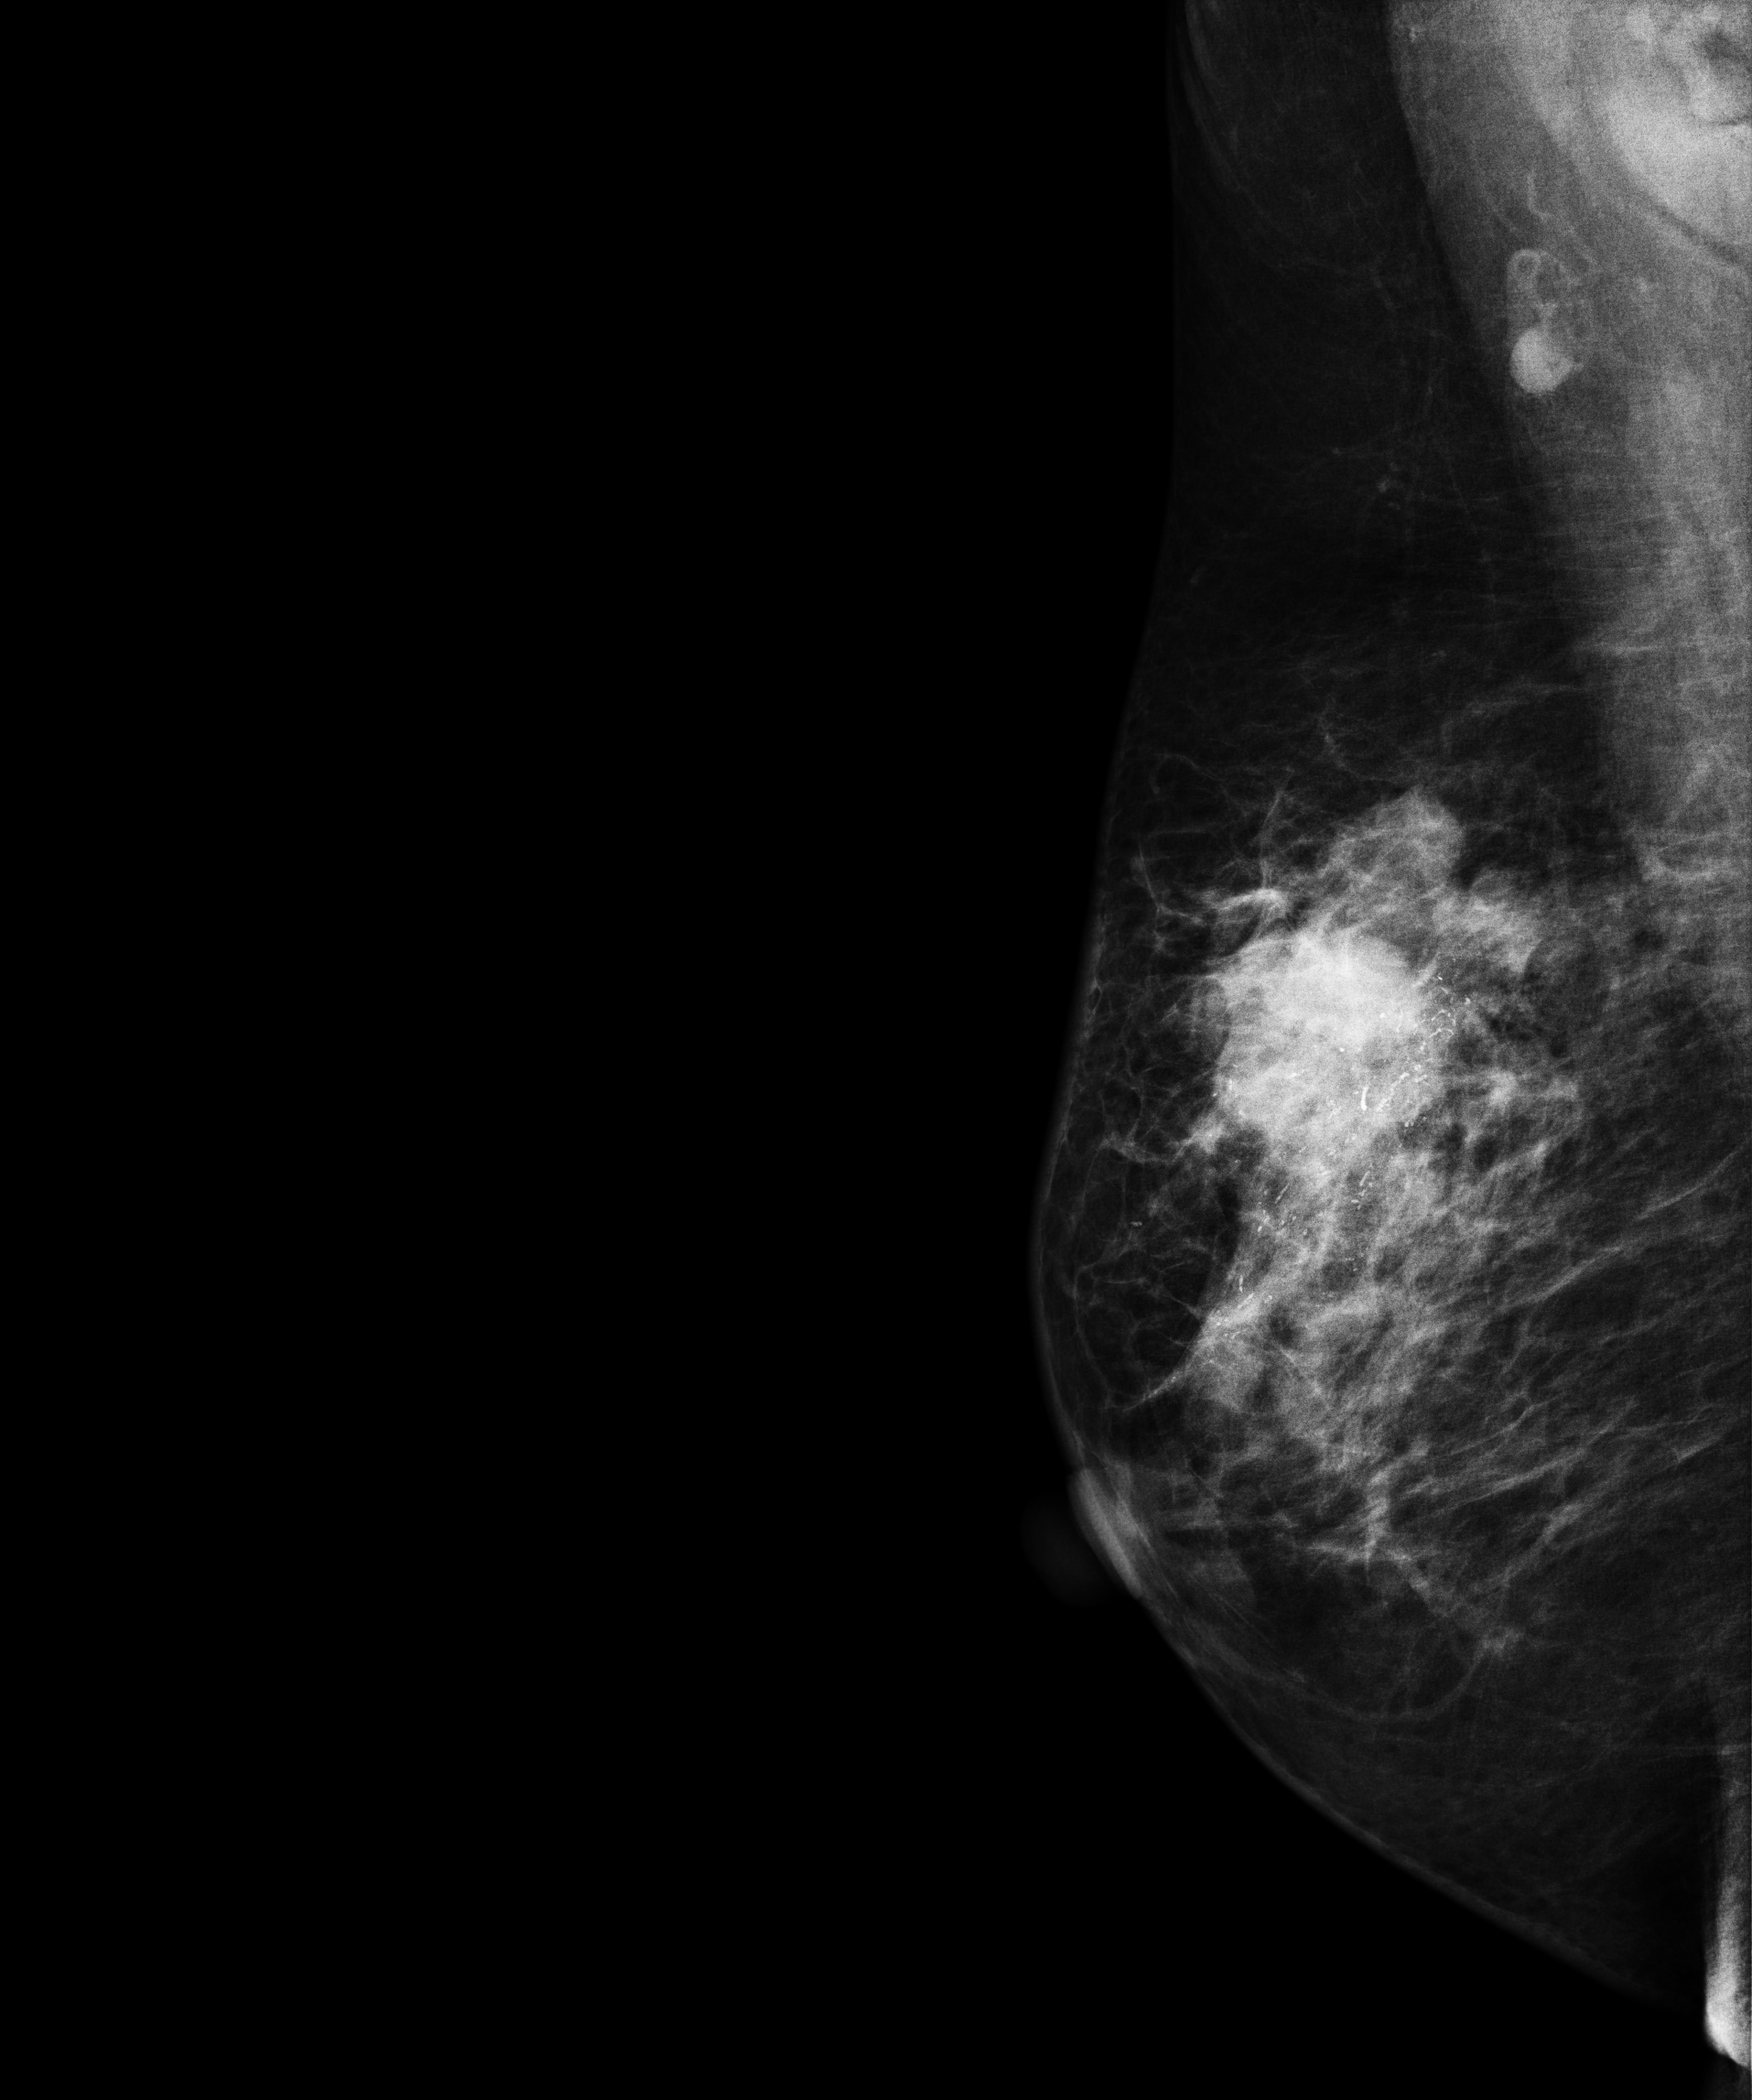
Digital mammography. Right breast, MLO projection. Patient age 60.
This breast has a mass and calcifications, pathology-confirmed malignant. Molecular subtype: HER2-enriched.